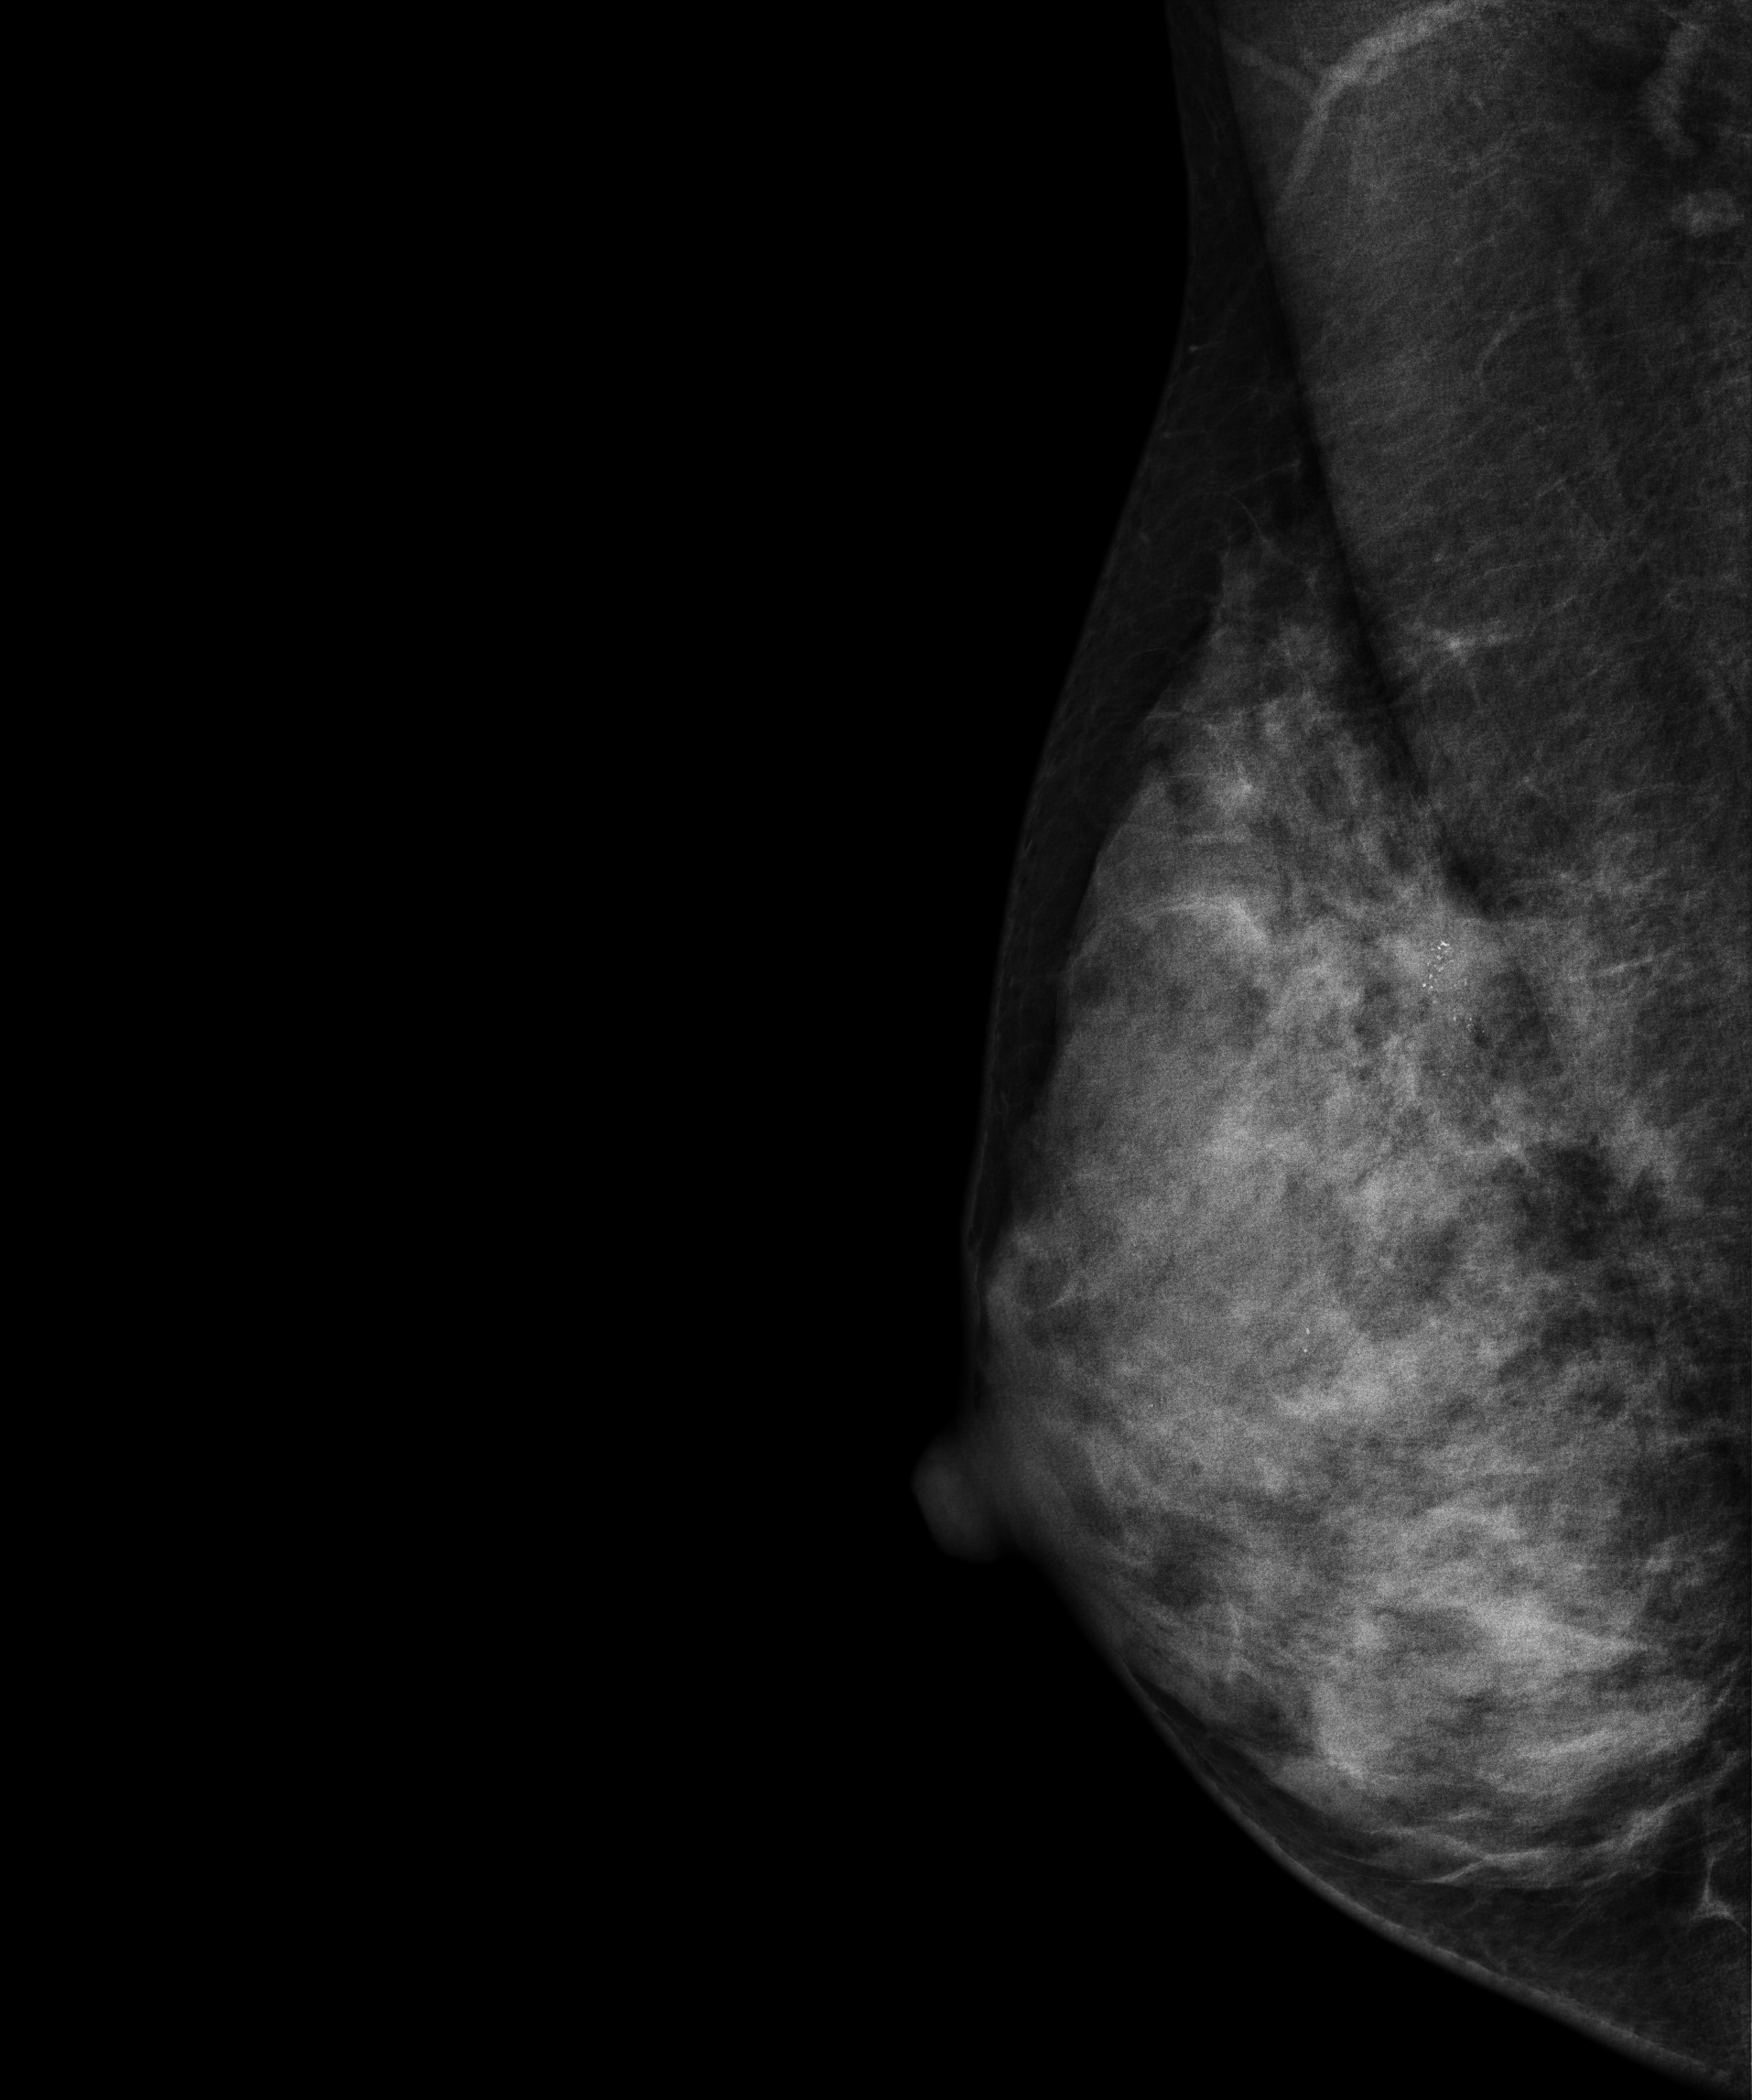
Mammogram, right breast, medio-lateral oblique view. 38-year-old patient.
This breast has a mass and calcifications, pathology-confirmed malignant. Molecular subtype: luminal B.